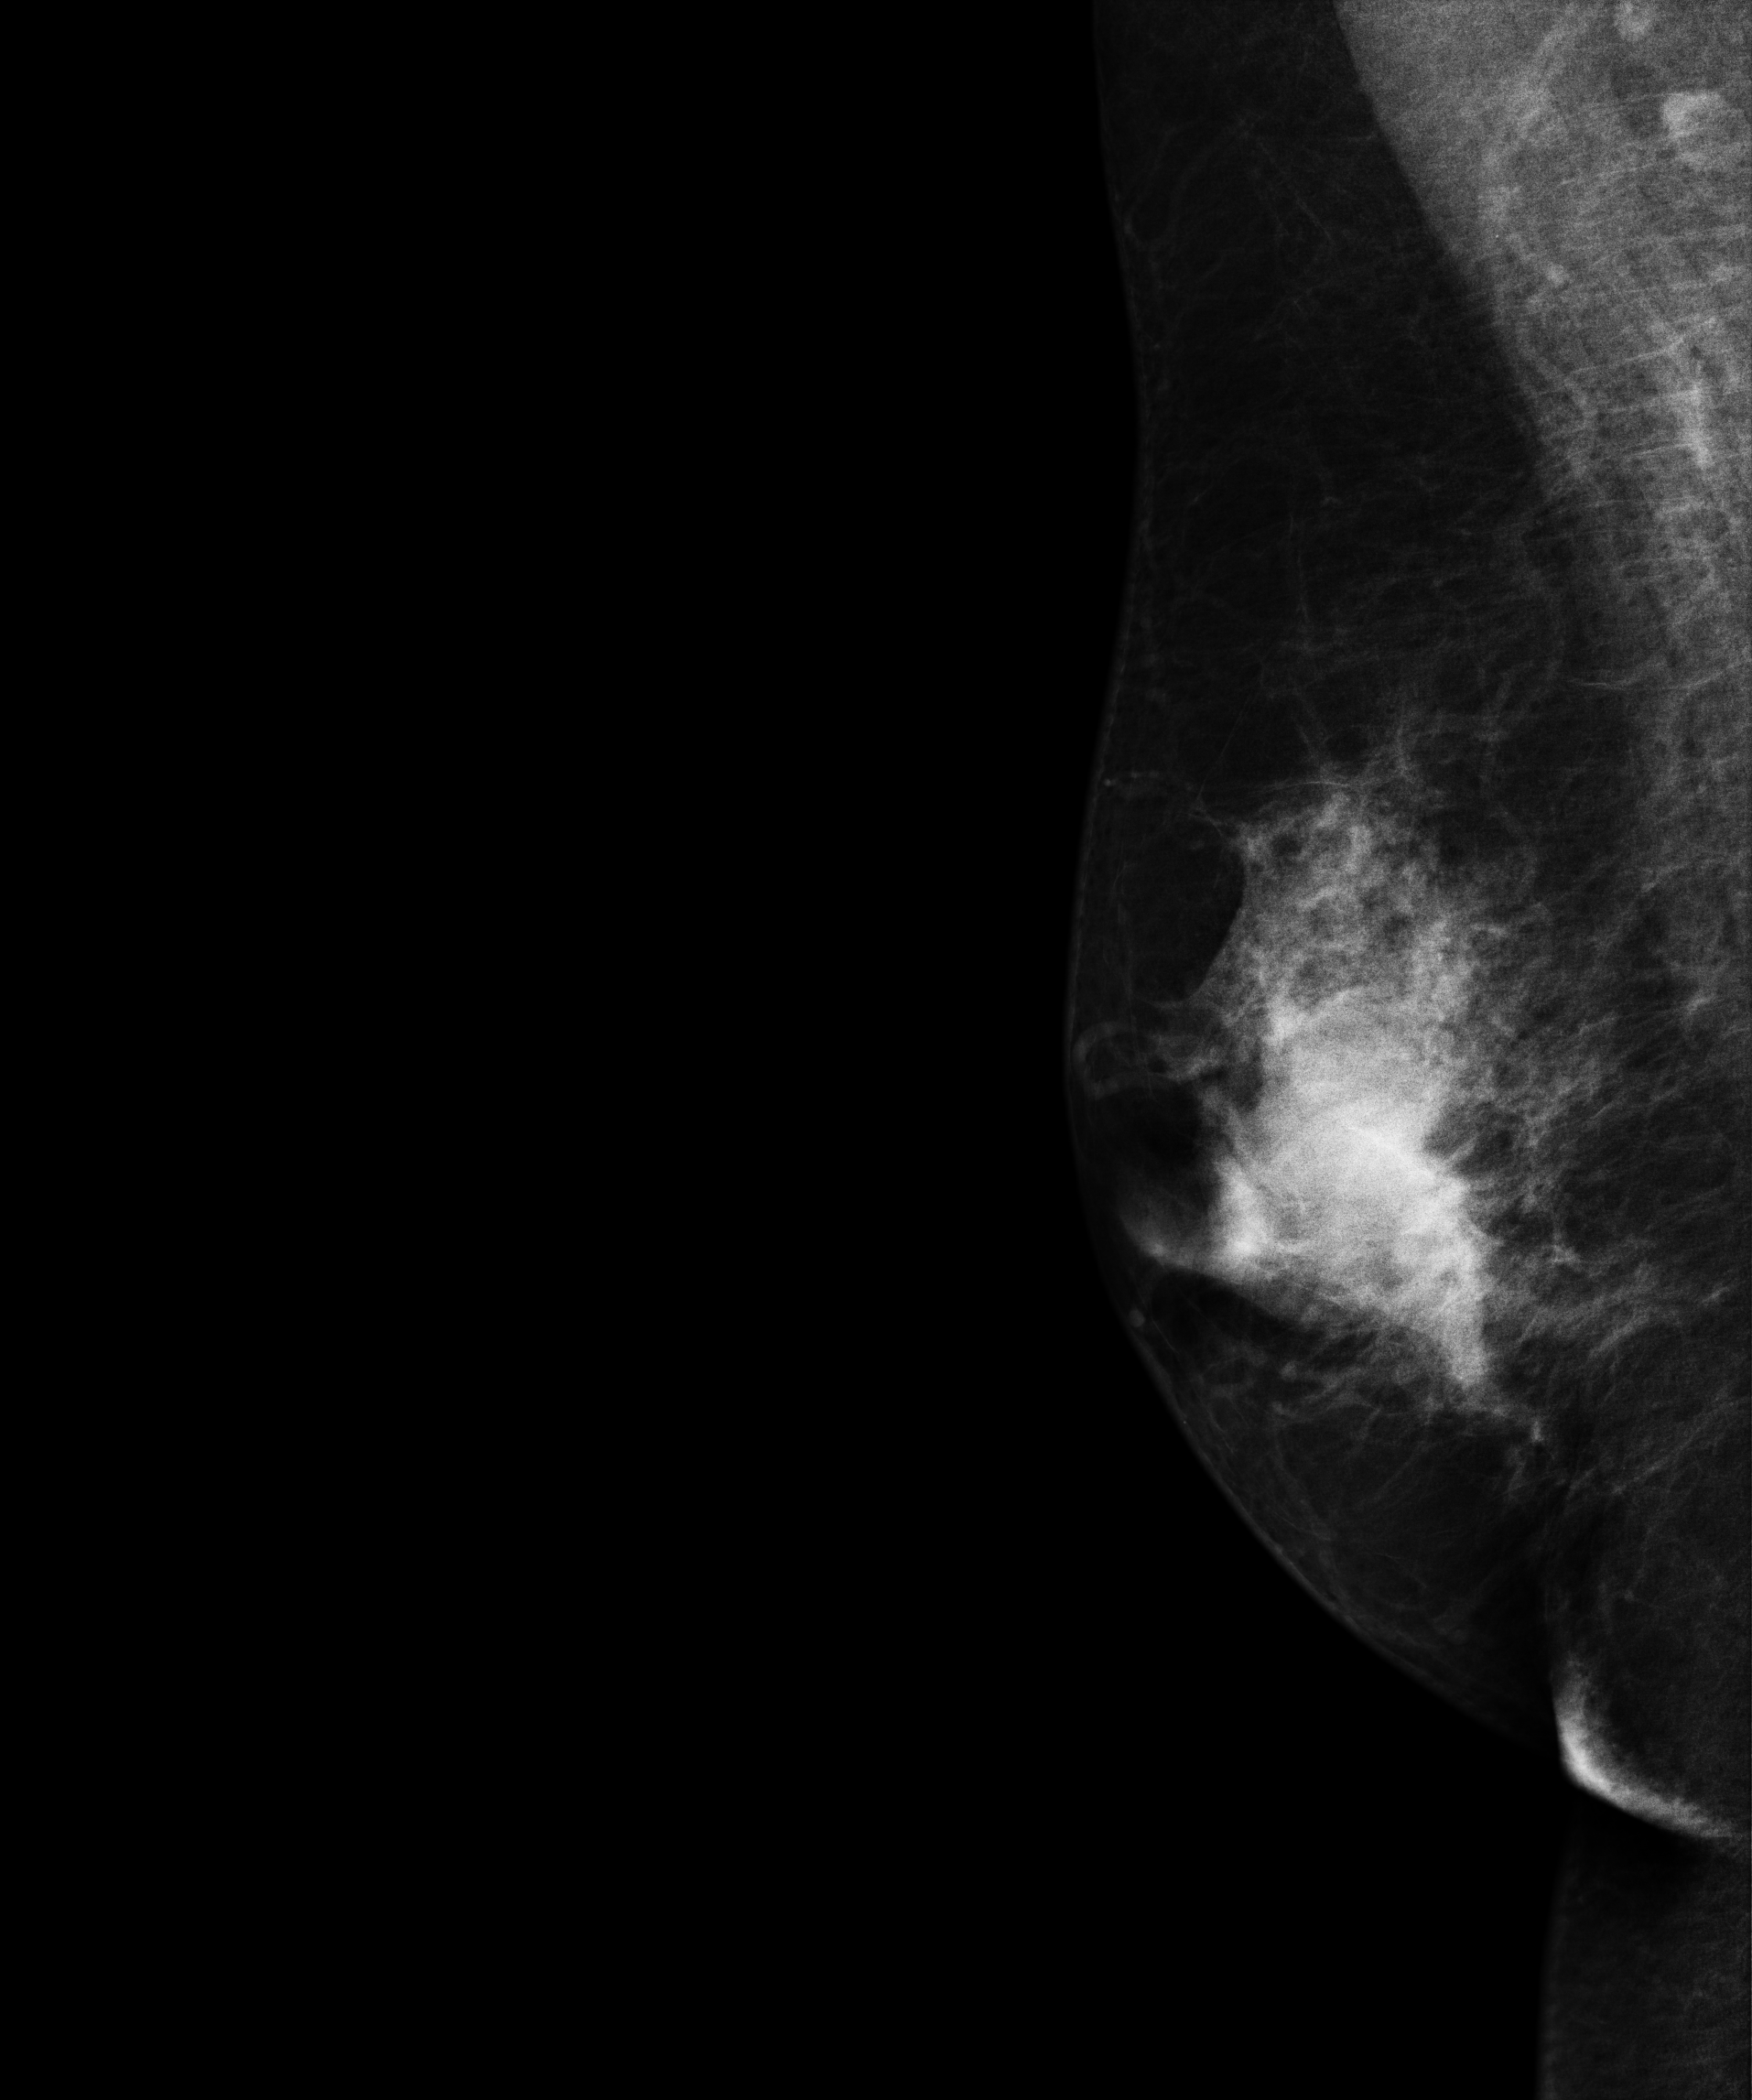
Mammogram, right breast, medio-lateral oblique view. 71 y/o patient.
This breast has a mass, biopsy-proven malignant. Molecular subtype: luminal A.